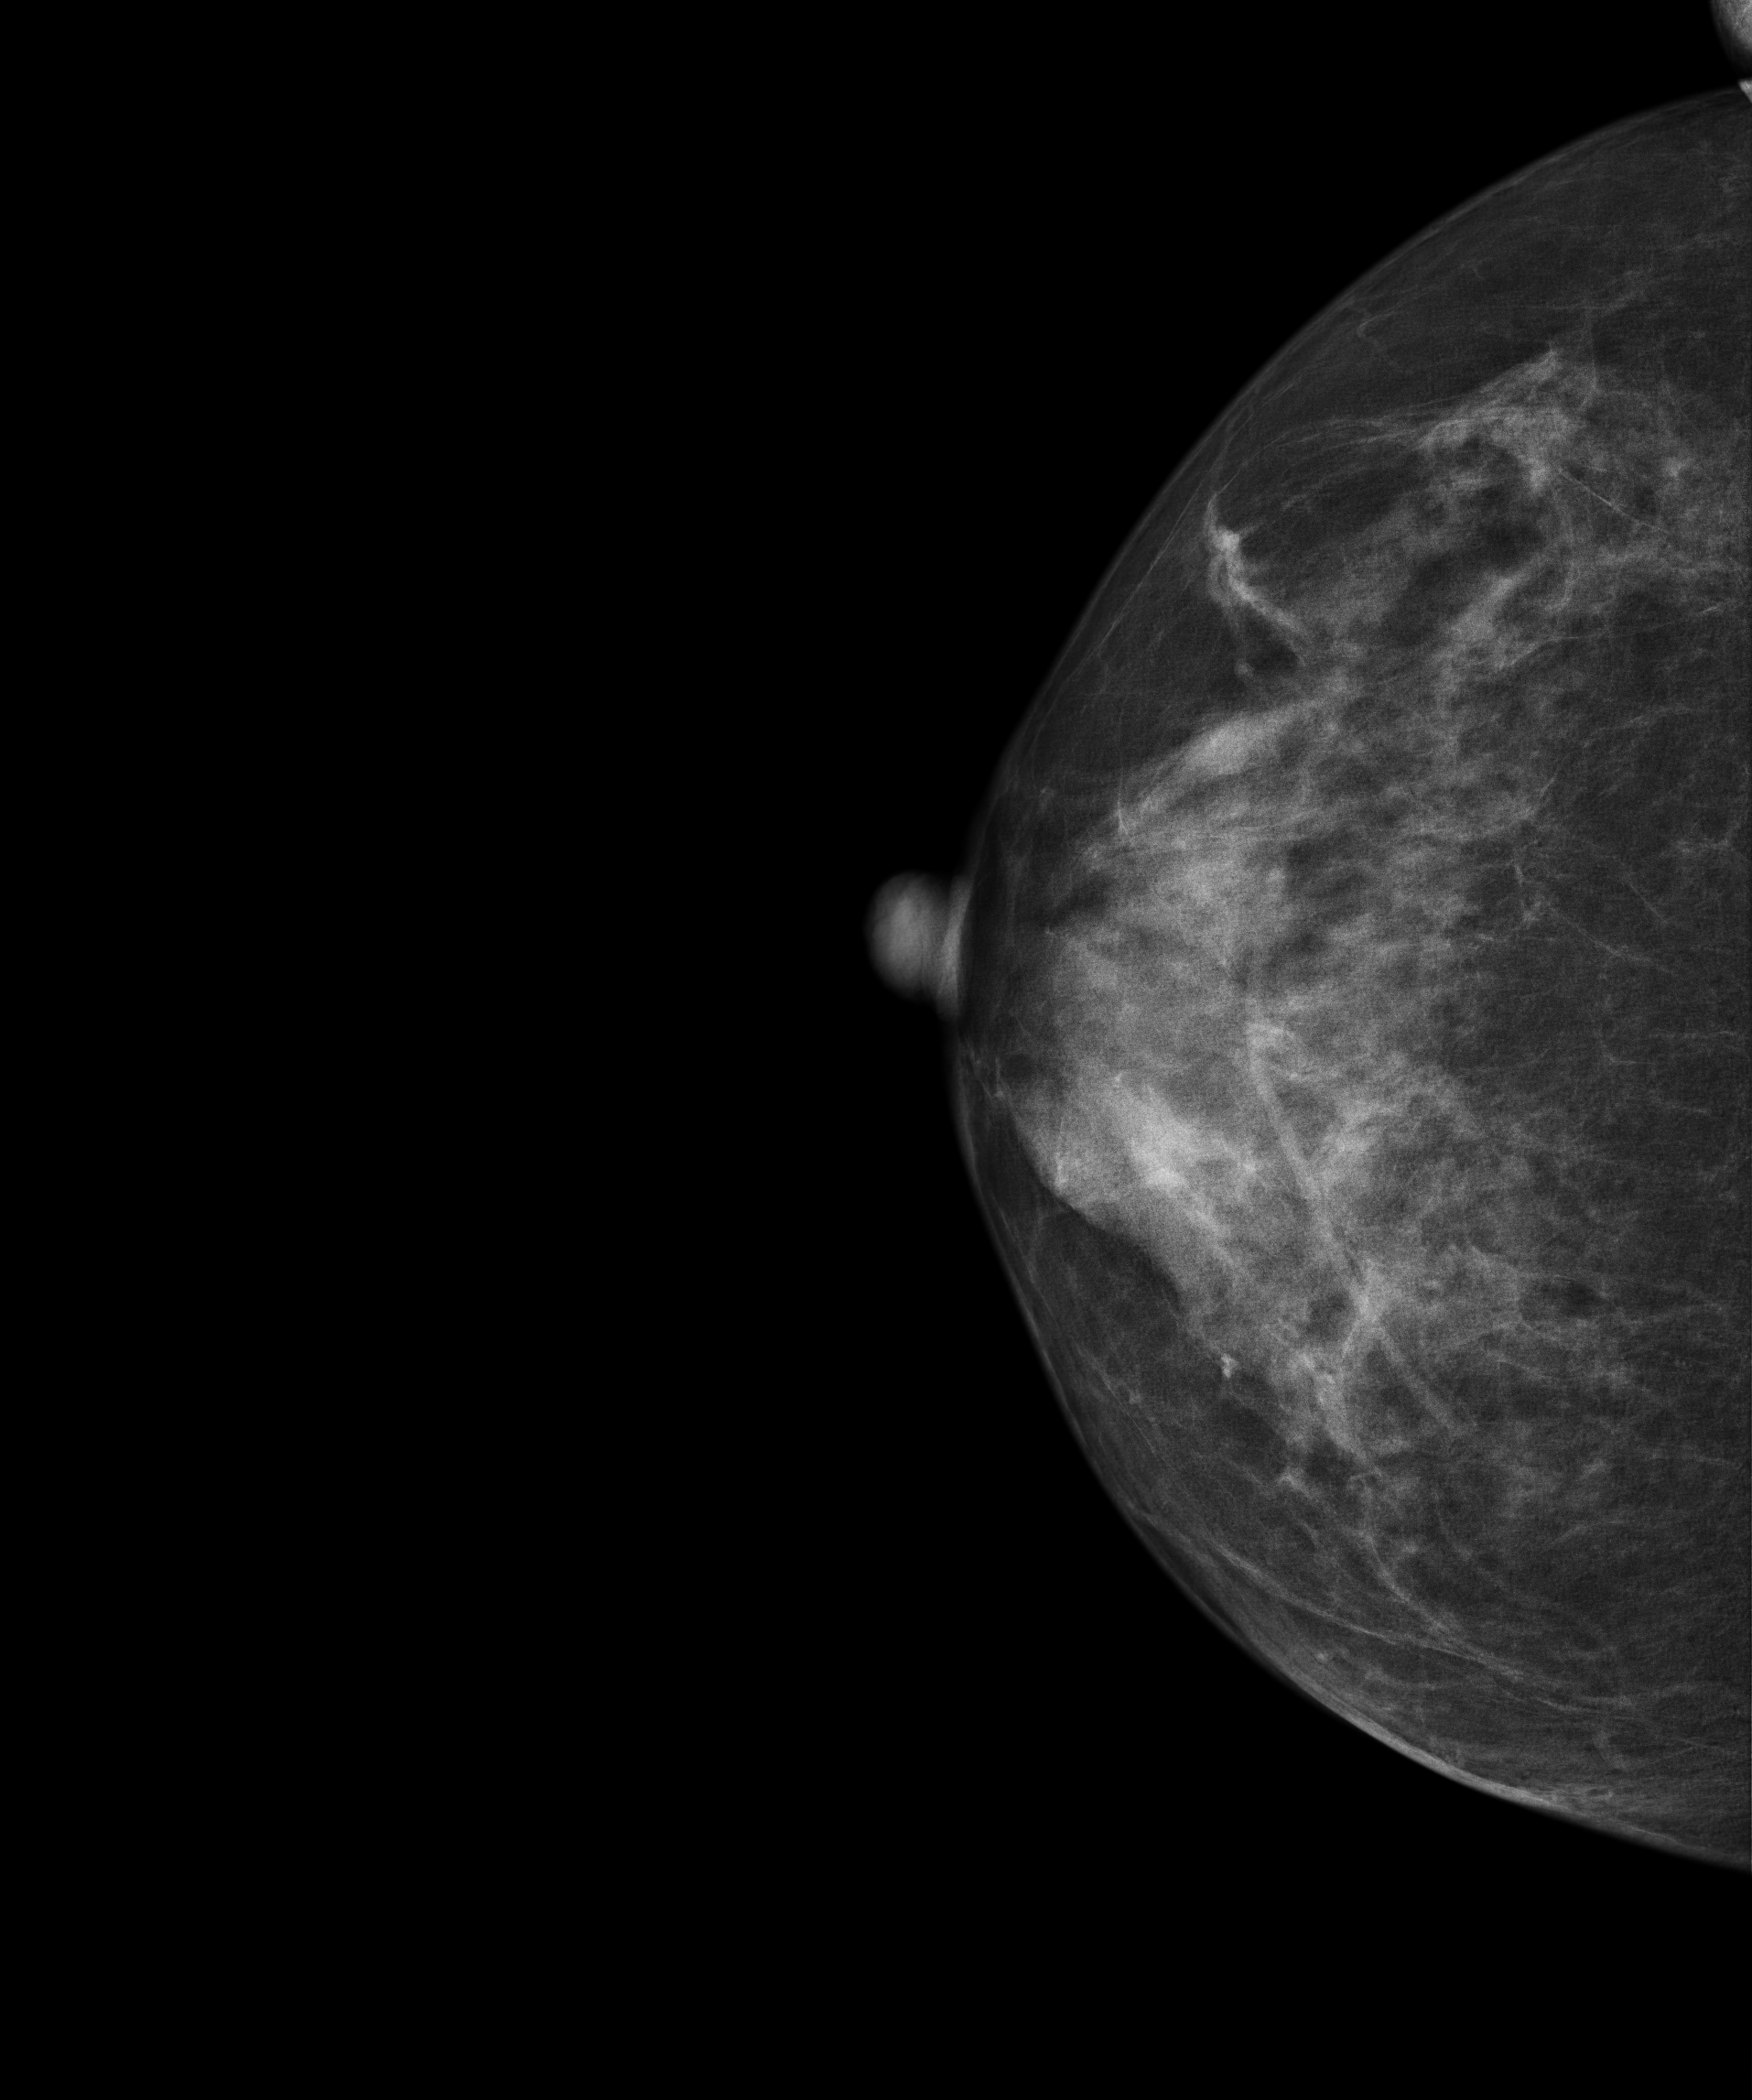
Digital mammography. Right breast, cranio-caudal projection. Patient age 69.
Contralateral breast — no documented abnormality on this side.